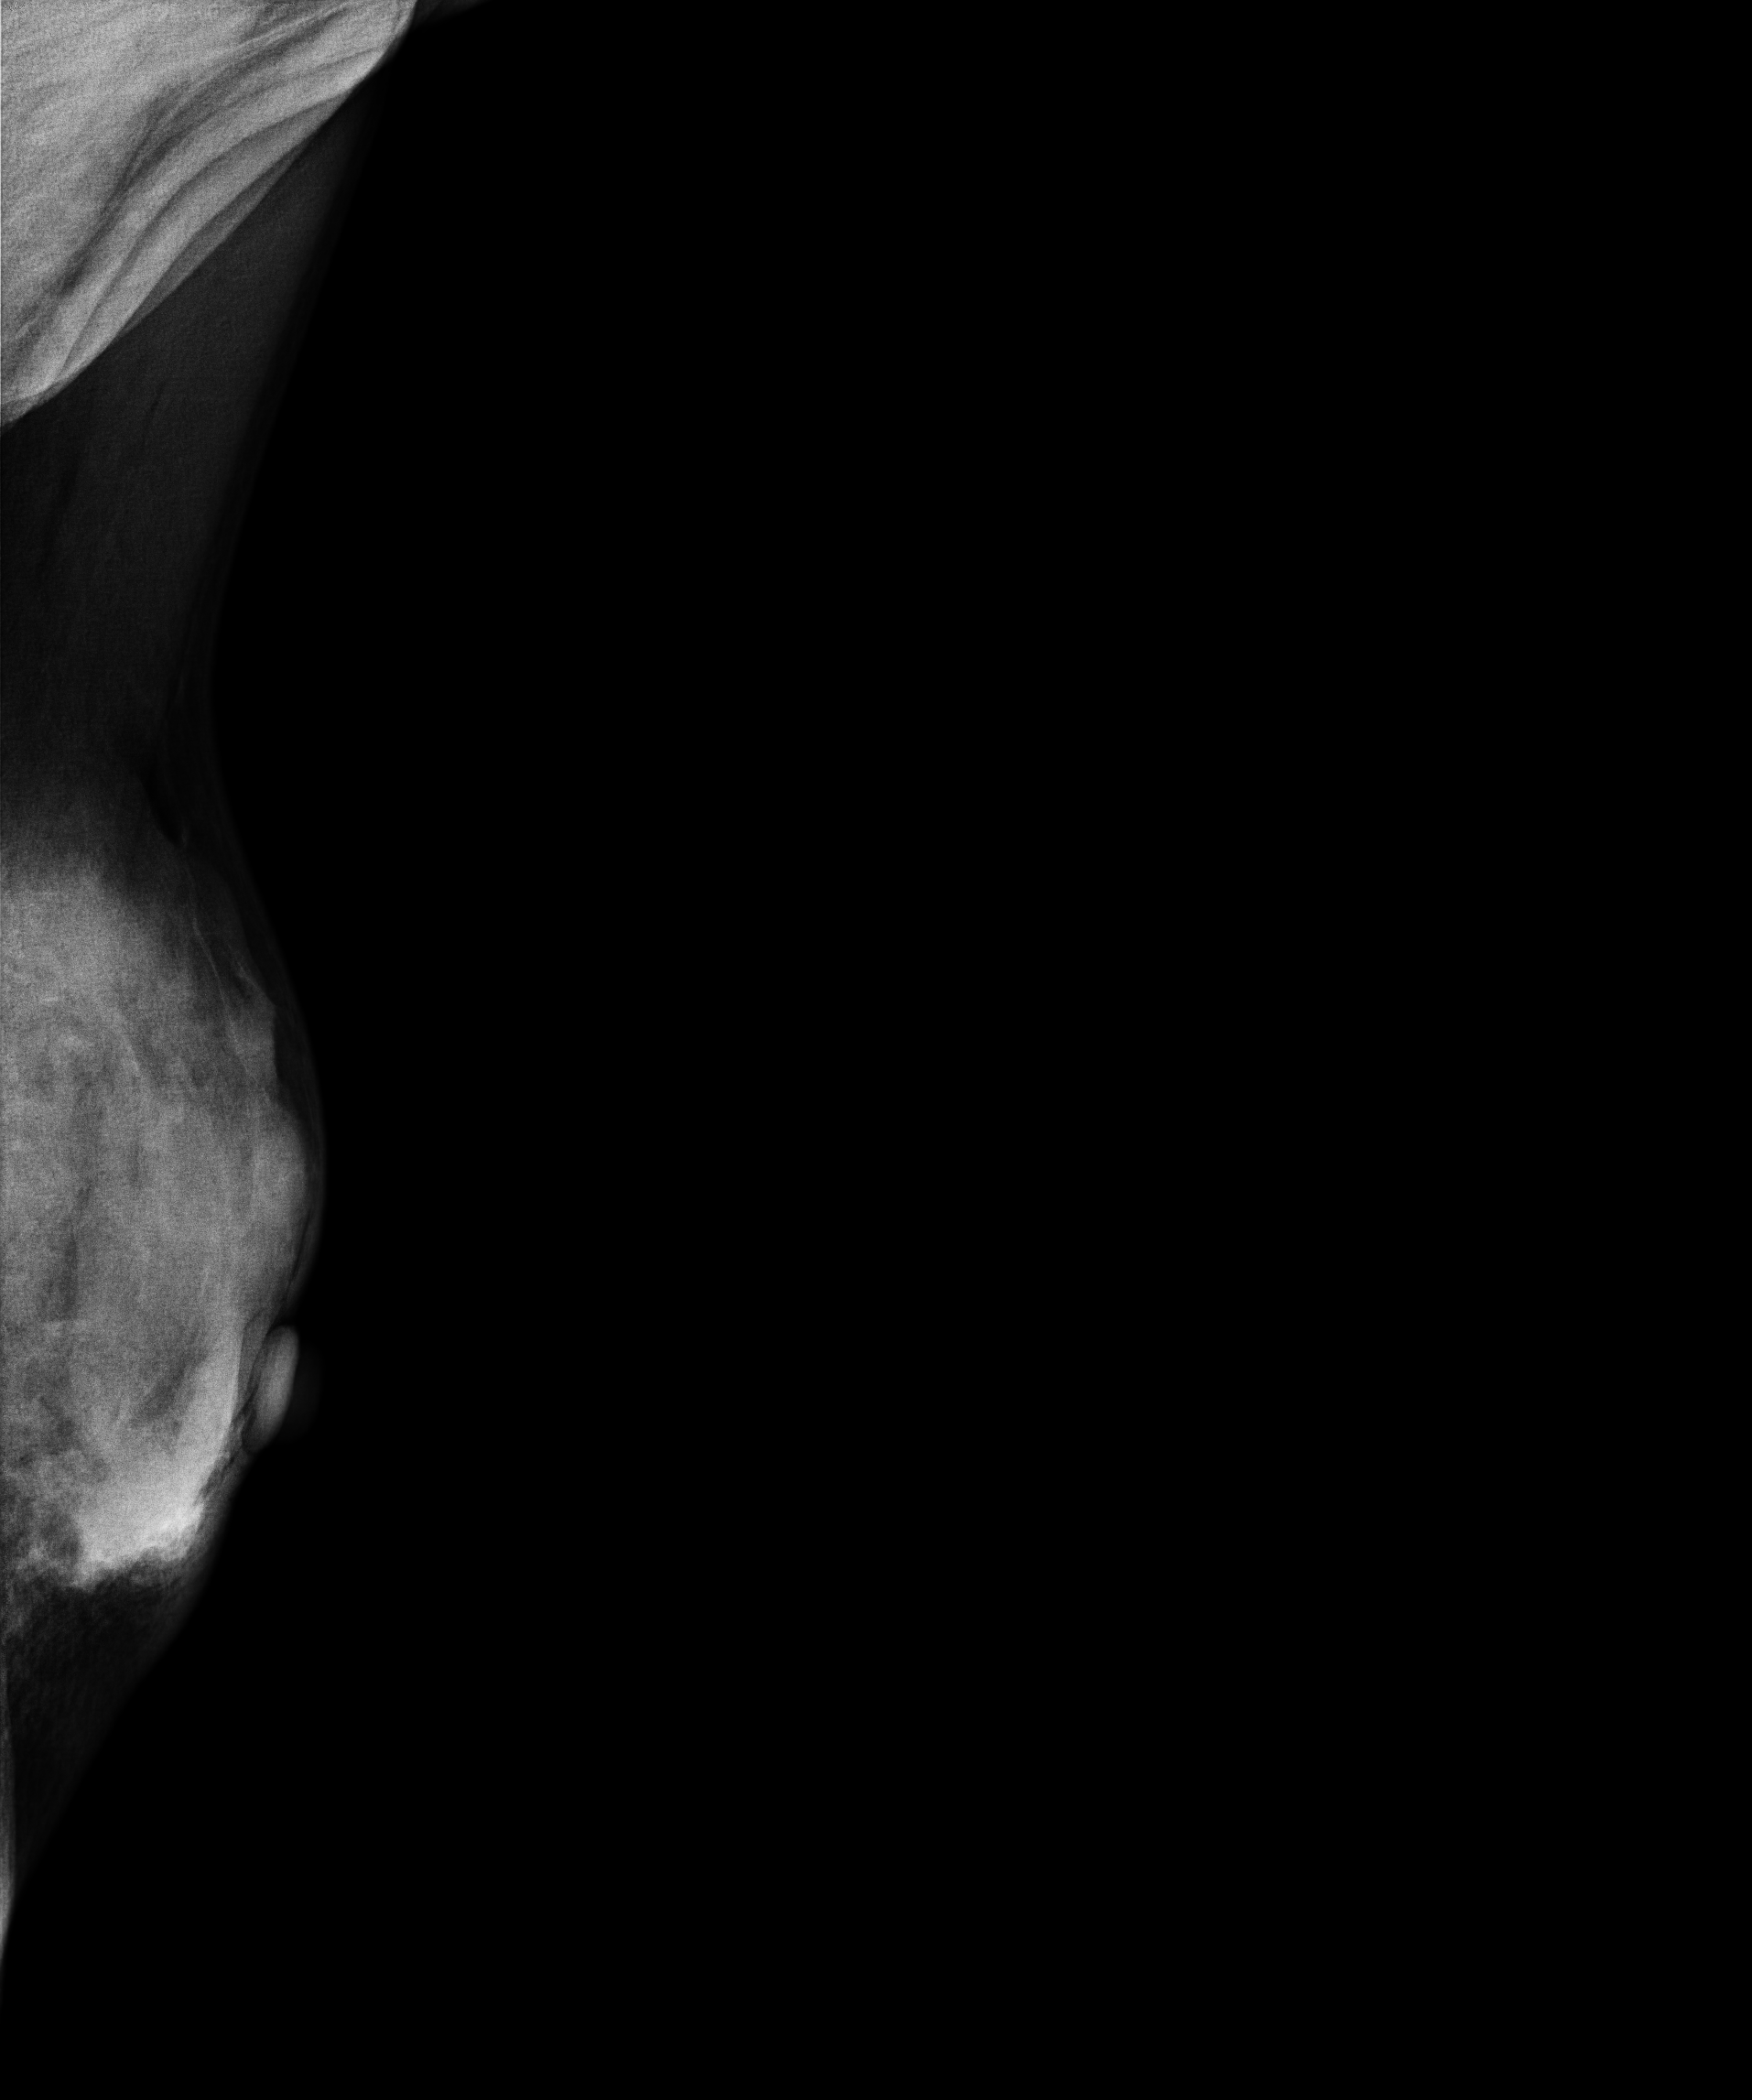
Mammogram — left medio-lateral oblique. 53-year-old patient.
This breast has a mass, biopsy-confirmed malignant.